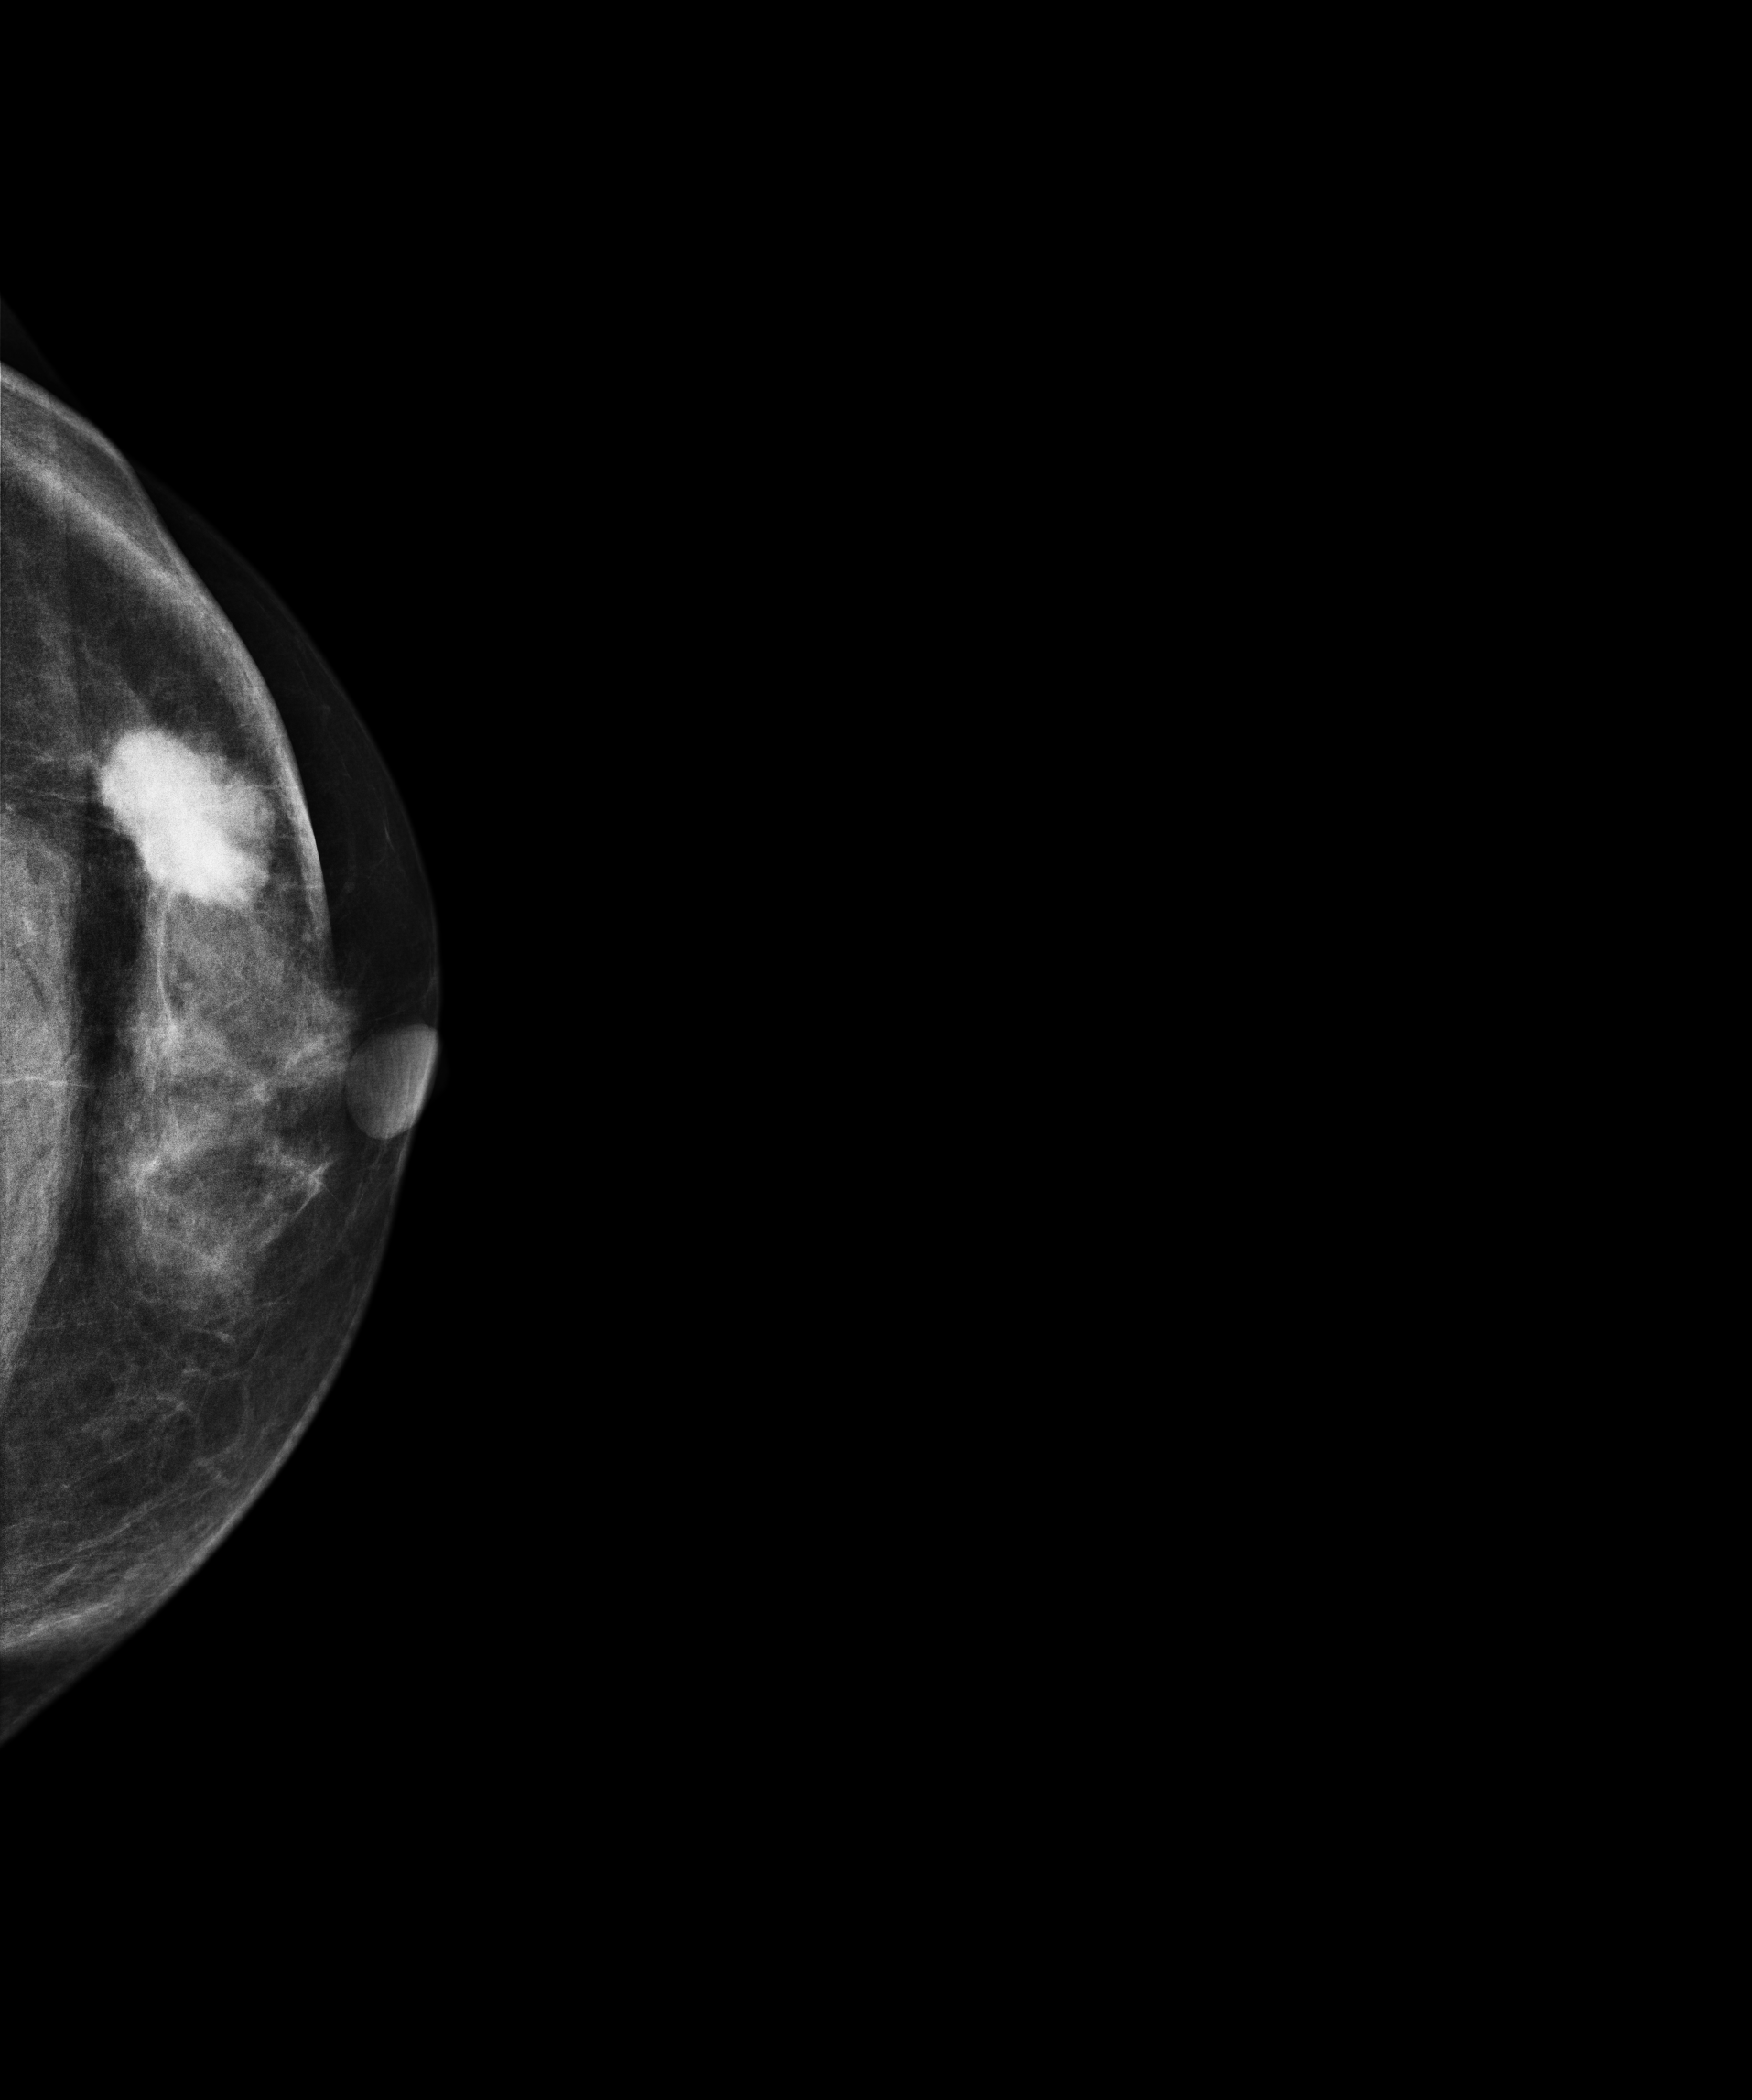
Mammogram, left breast, CC view. 56 y/o patient.
This breast has a mass, biopsy-confirmed malignant.